Digital mammography. Left breast, MLO projection. 60-year-old patient.
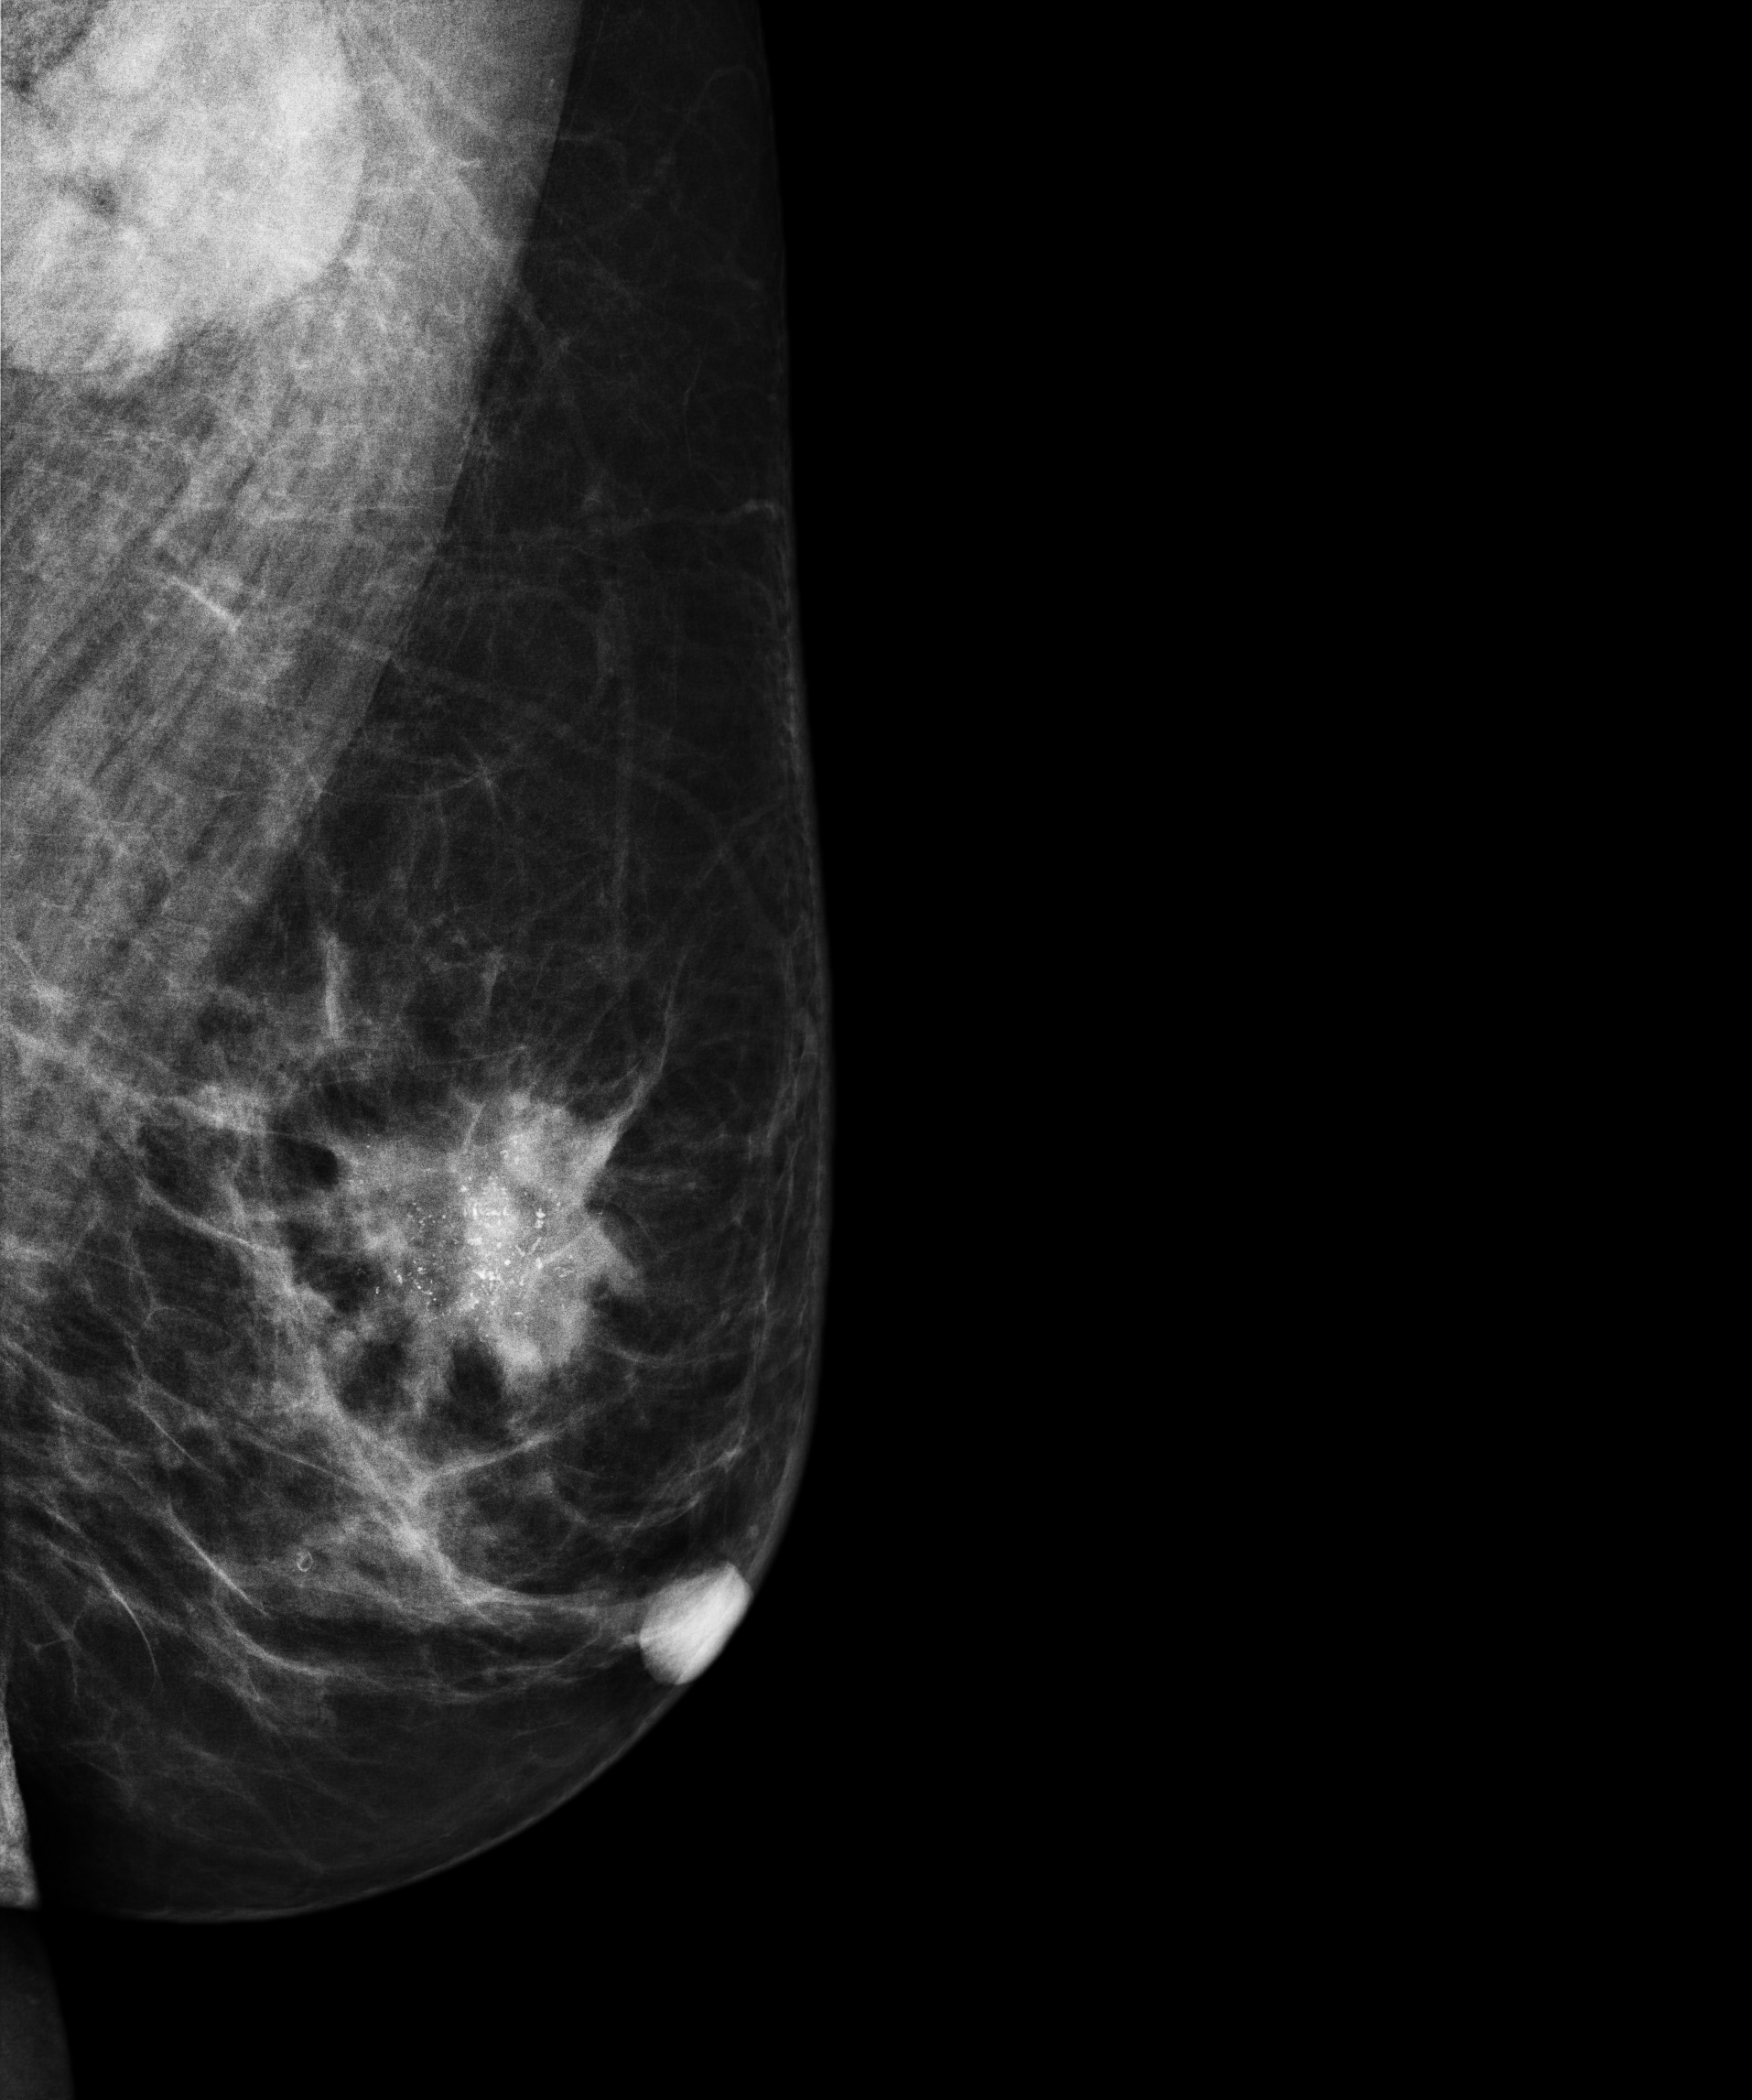
This breast has a mass and calcifications, biopsy-confirmed malignant. Molecular subtype: HER2-enriched.